Mammogram, right breast, MLO view. 45 y/o patient.
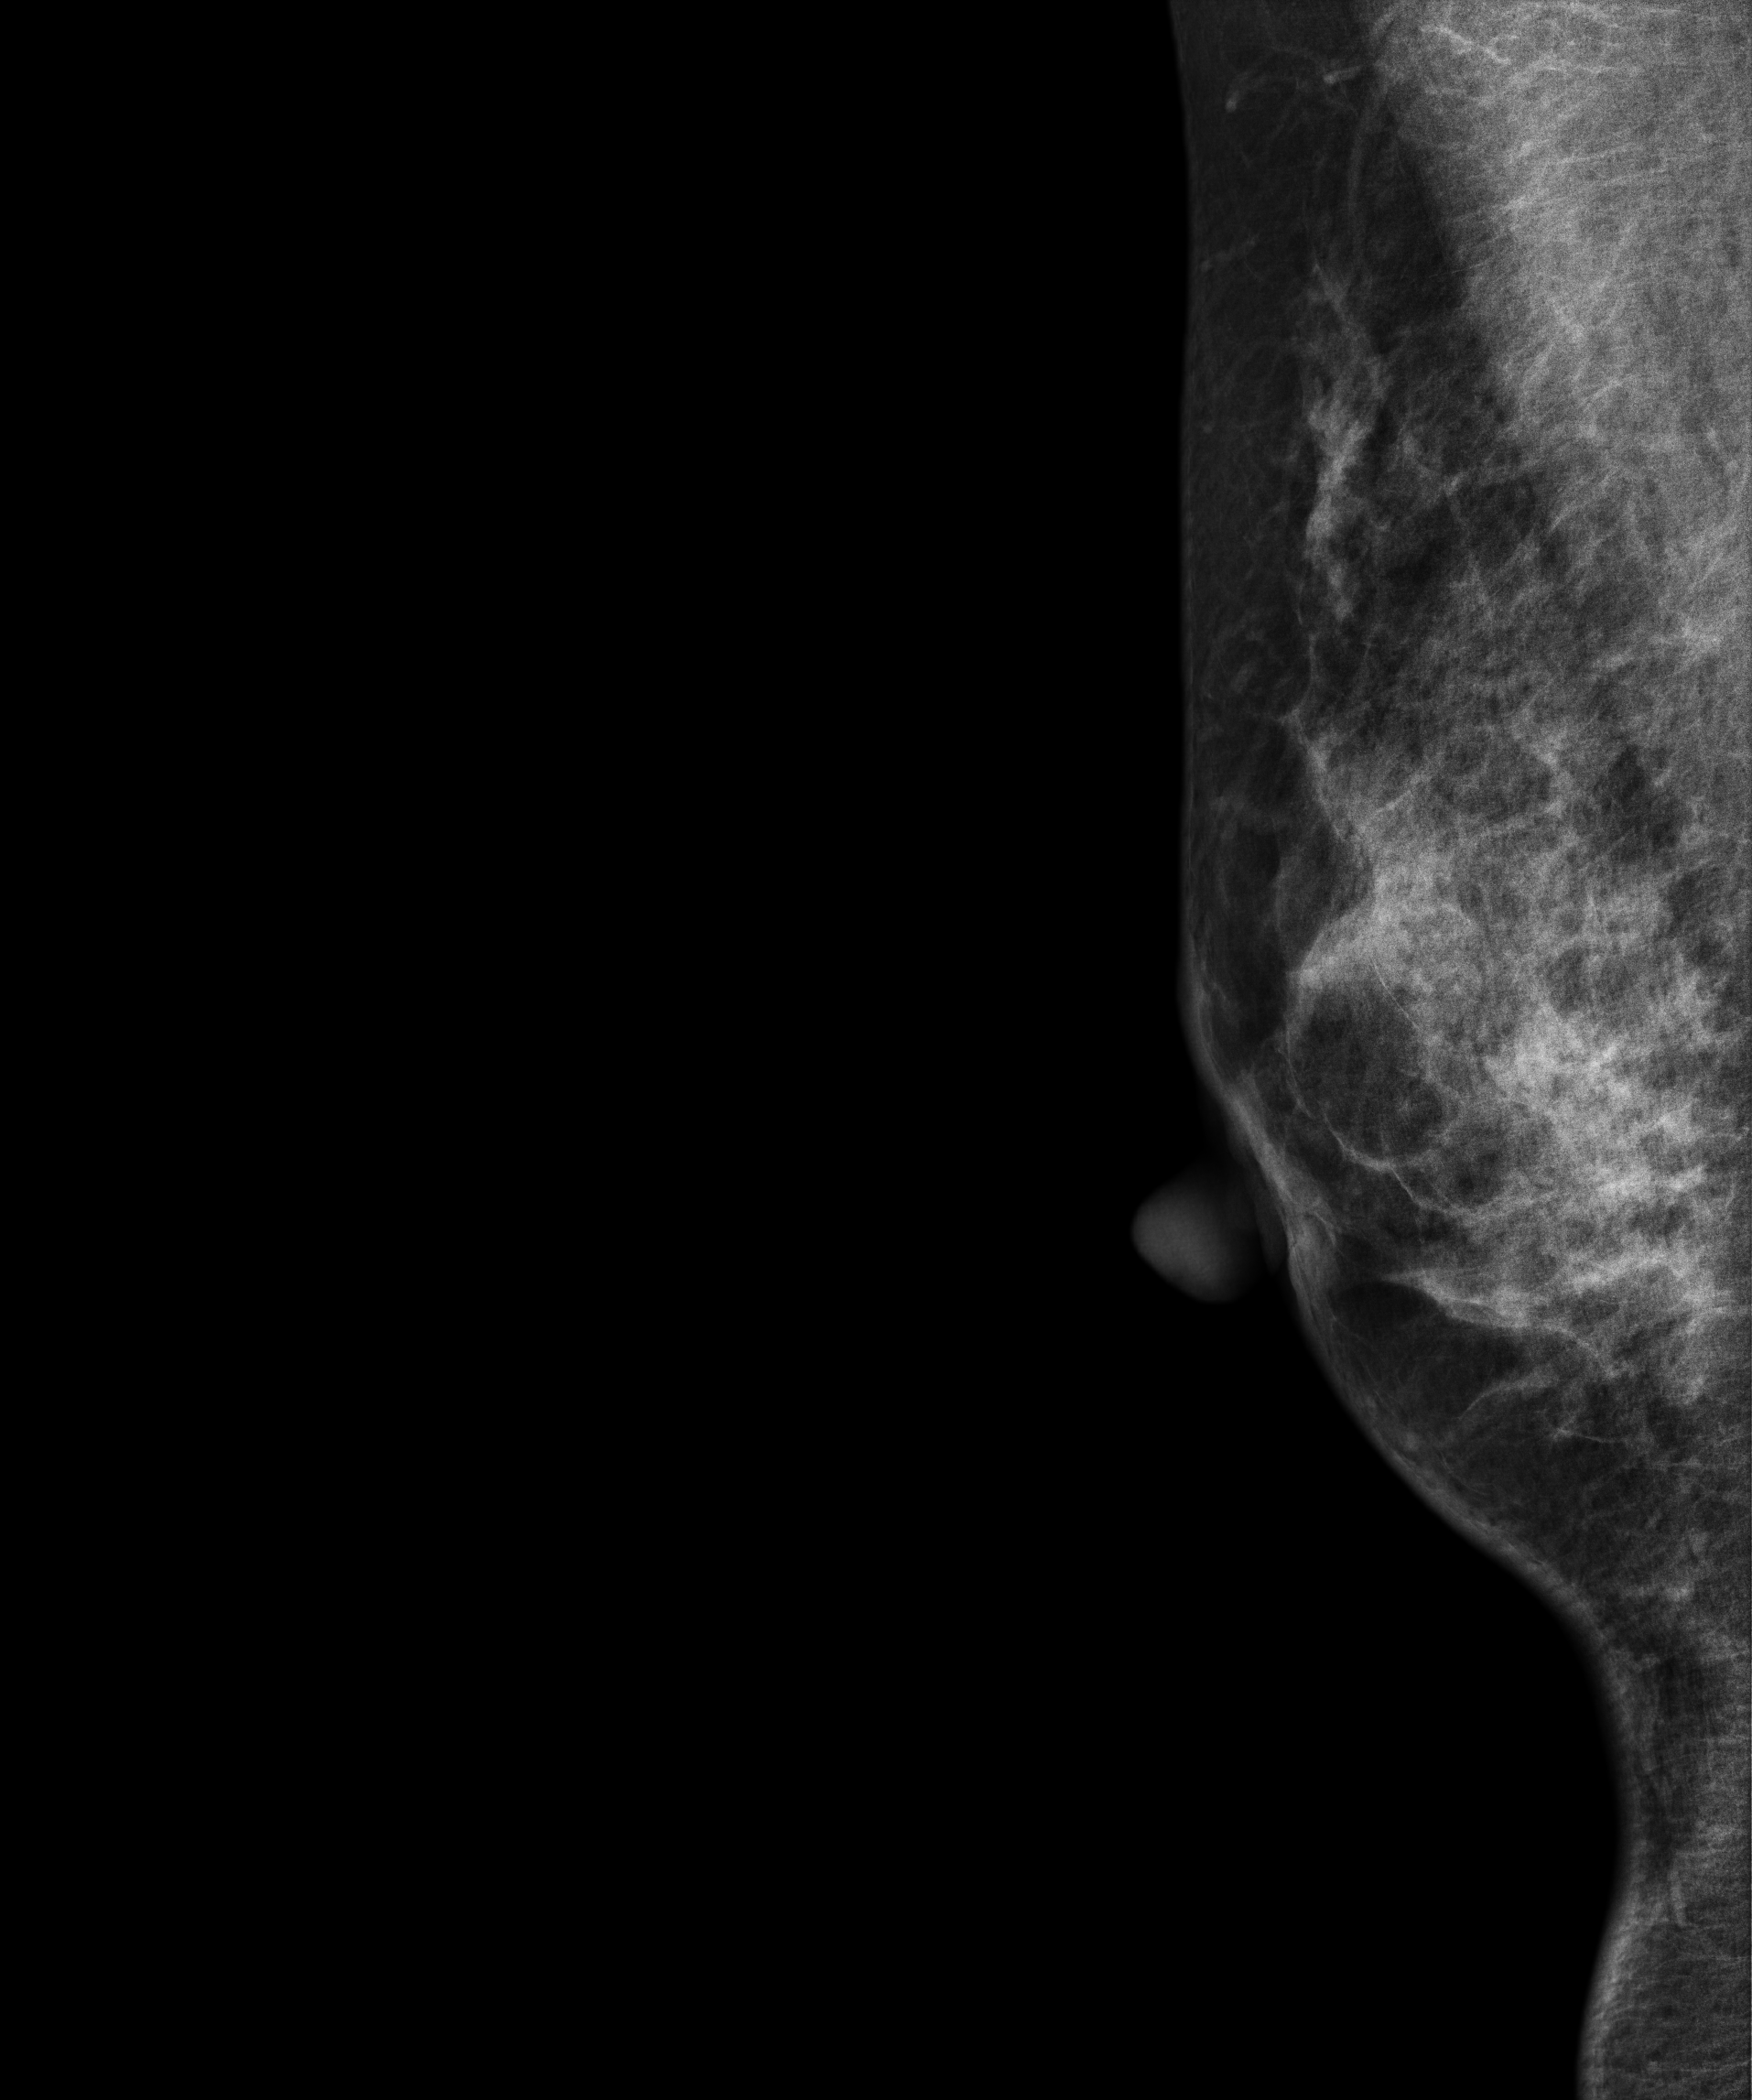
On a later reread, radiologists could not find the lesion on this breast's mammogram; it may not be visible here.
This breast has a mass, pathology-confirmed benign.